Left-breast mammogram, cranio-caudal. 44 y/o patient.
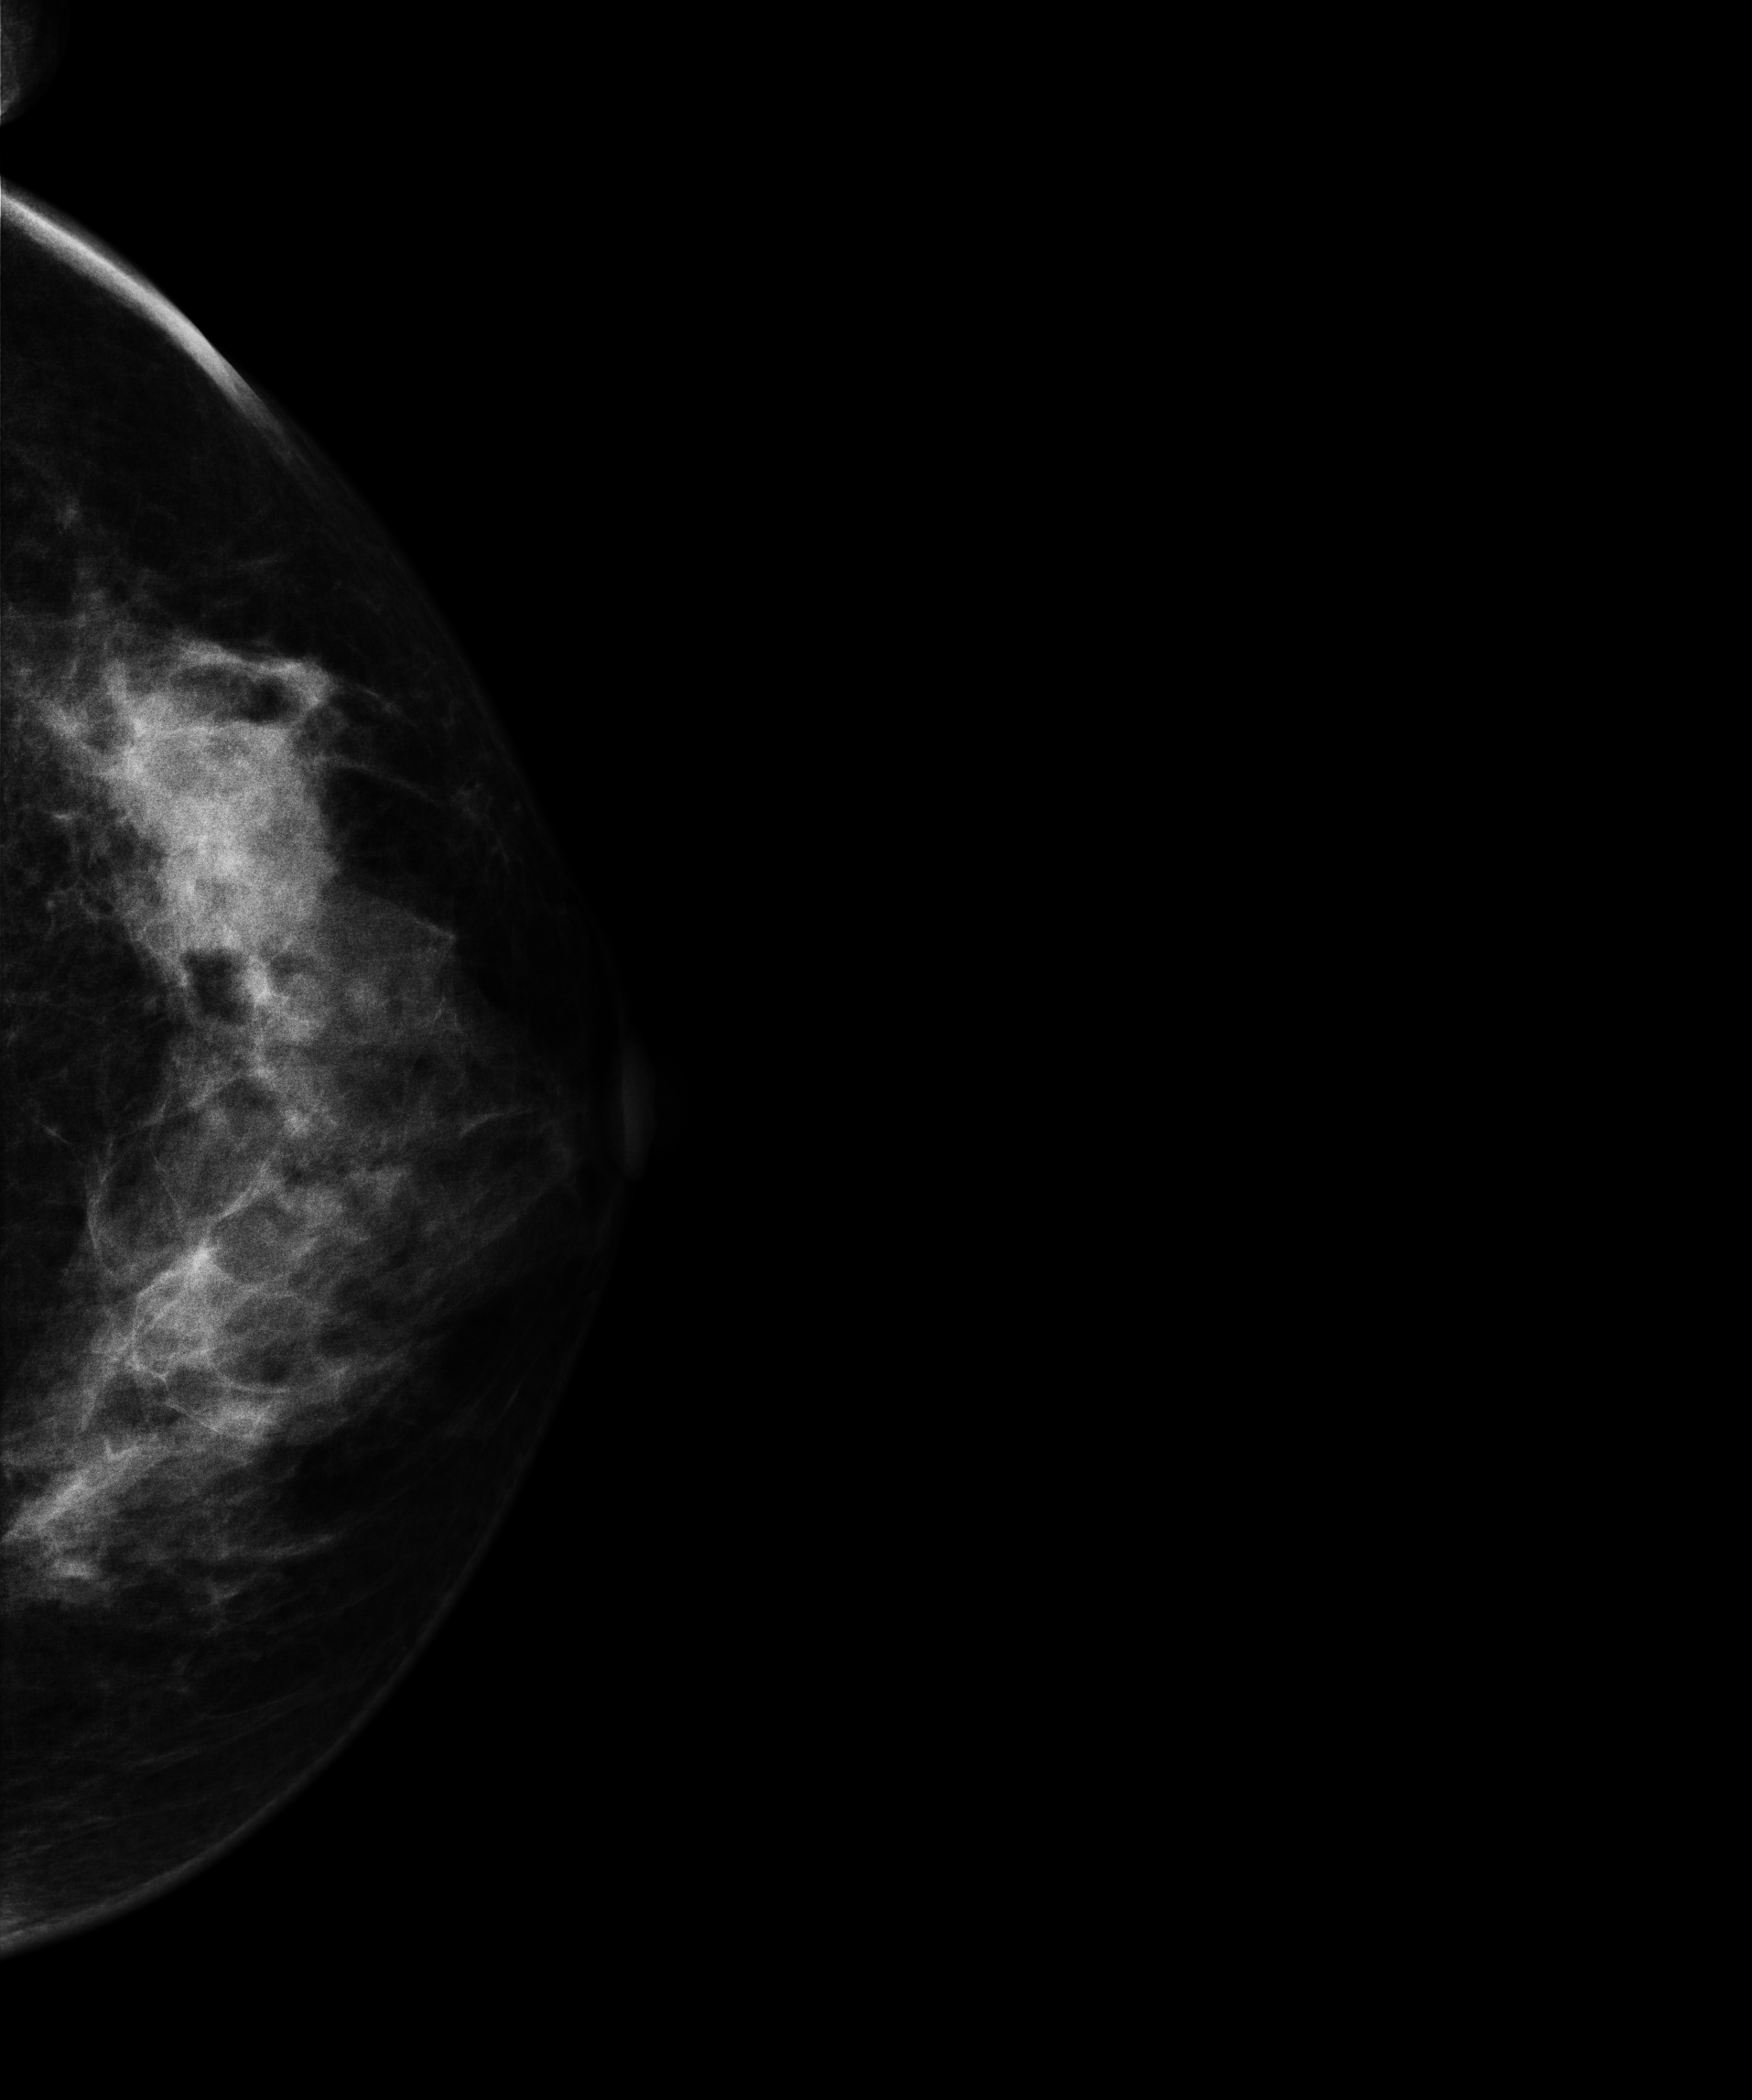
This breast has a mass, biopsy-confirmed malignant. Molecular subtype: HER2-enriched.